Mammogram — right medio-lateral oblique. 54-year-old patient.
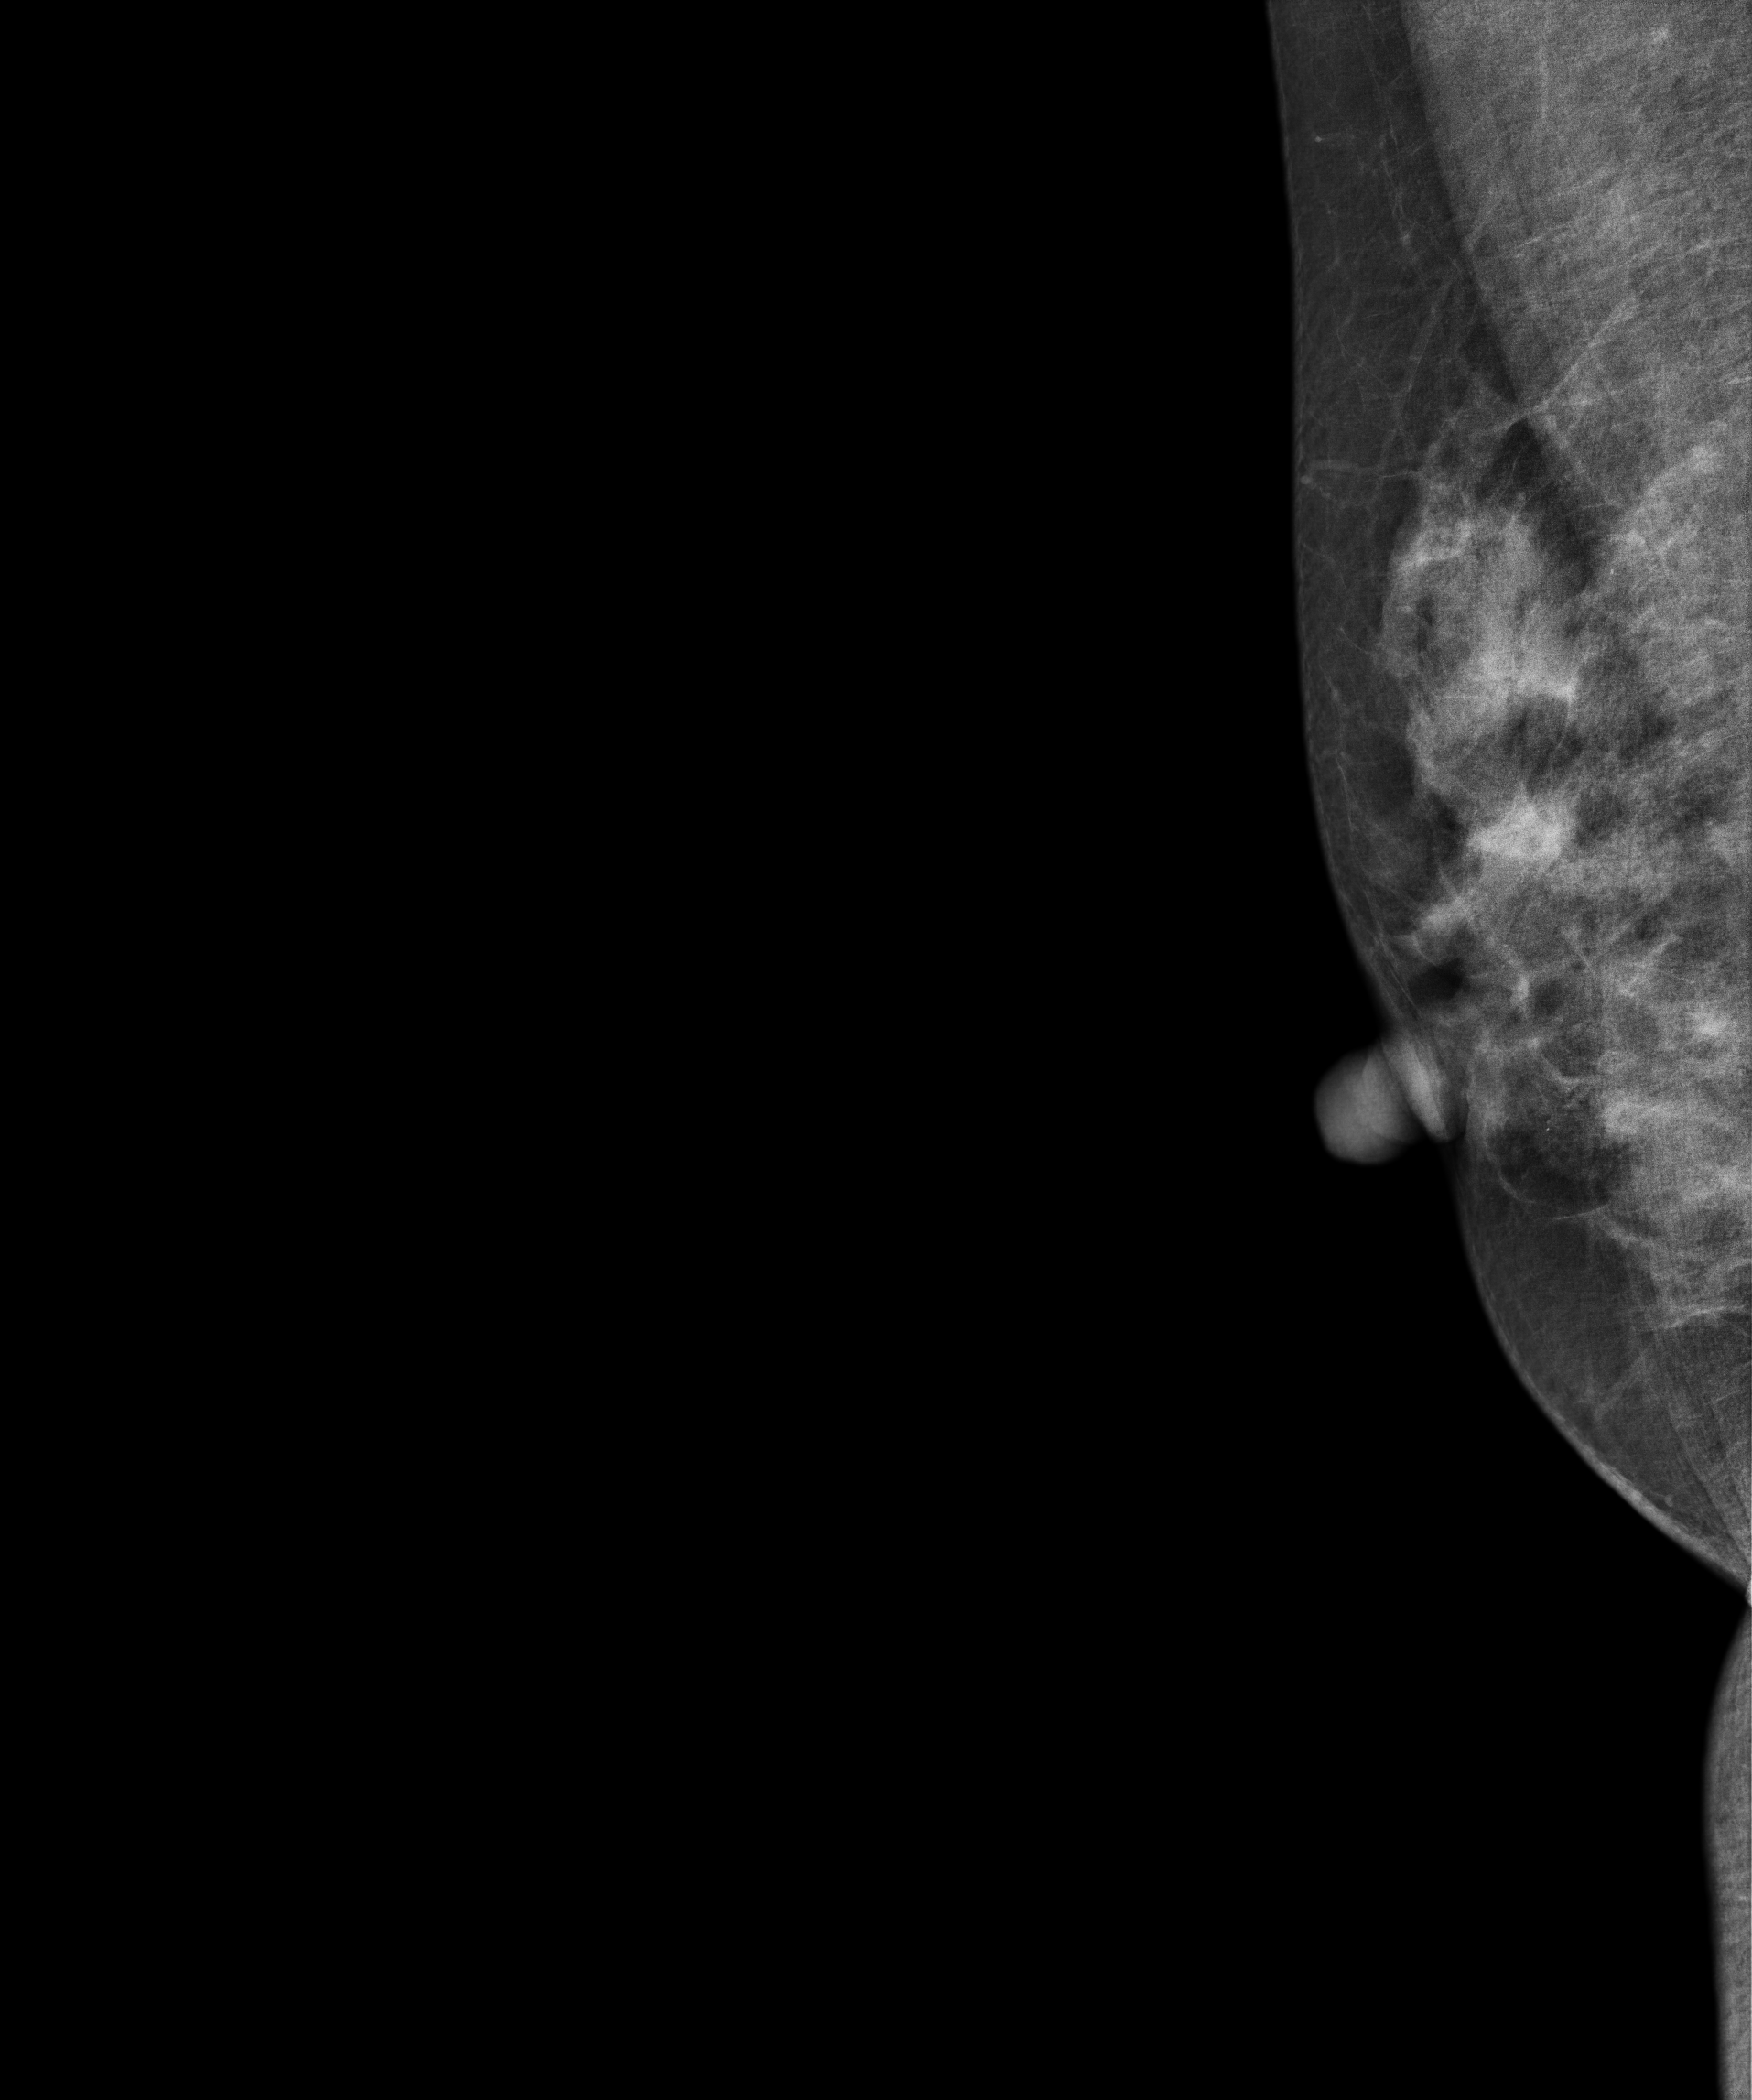
Contralateral breast — no documented abnormality on this side.